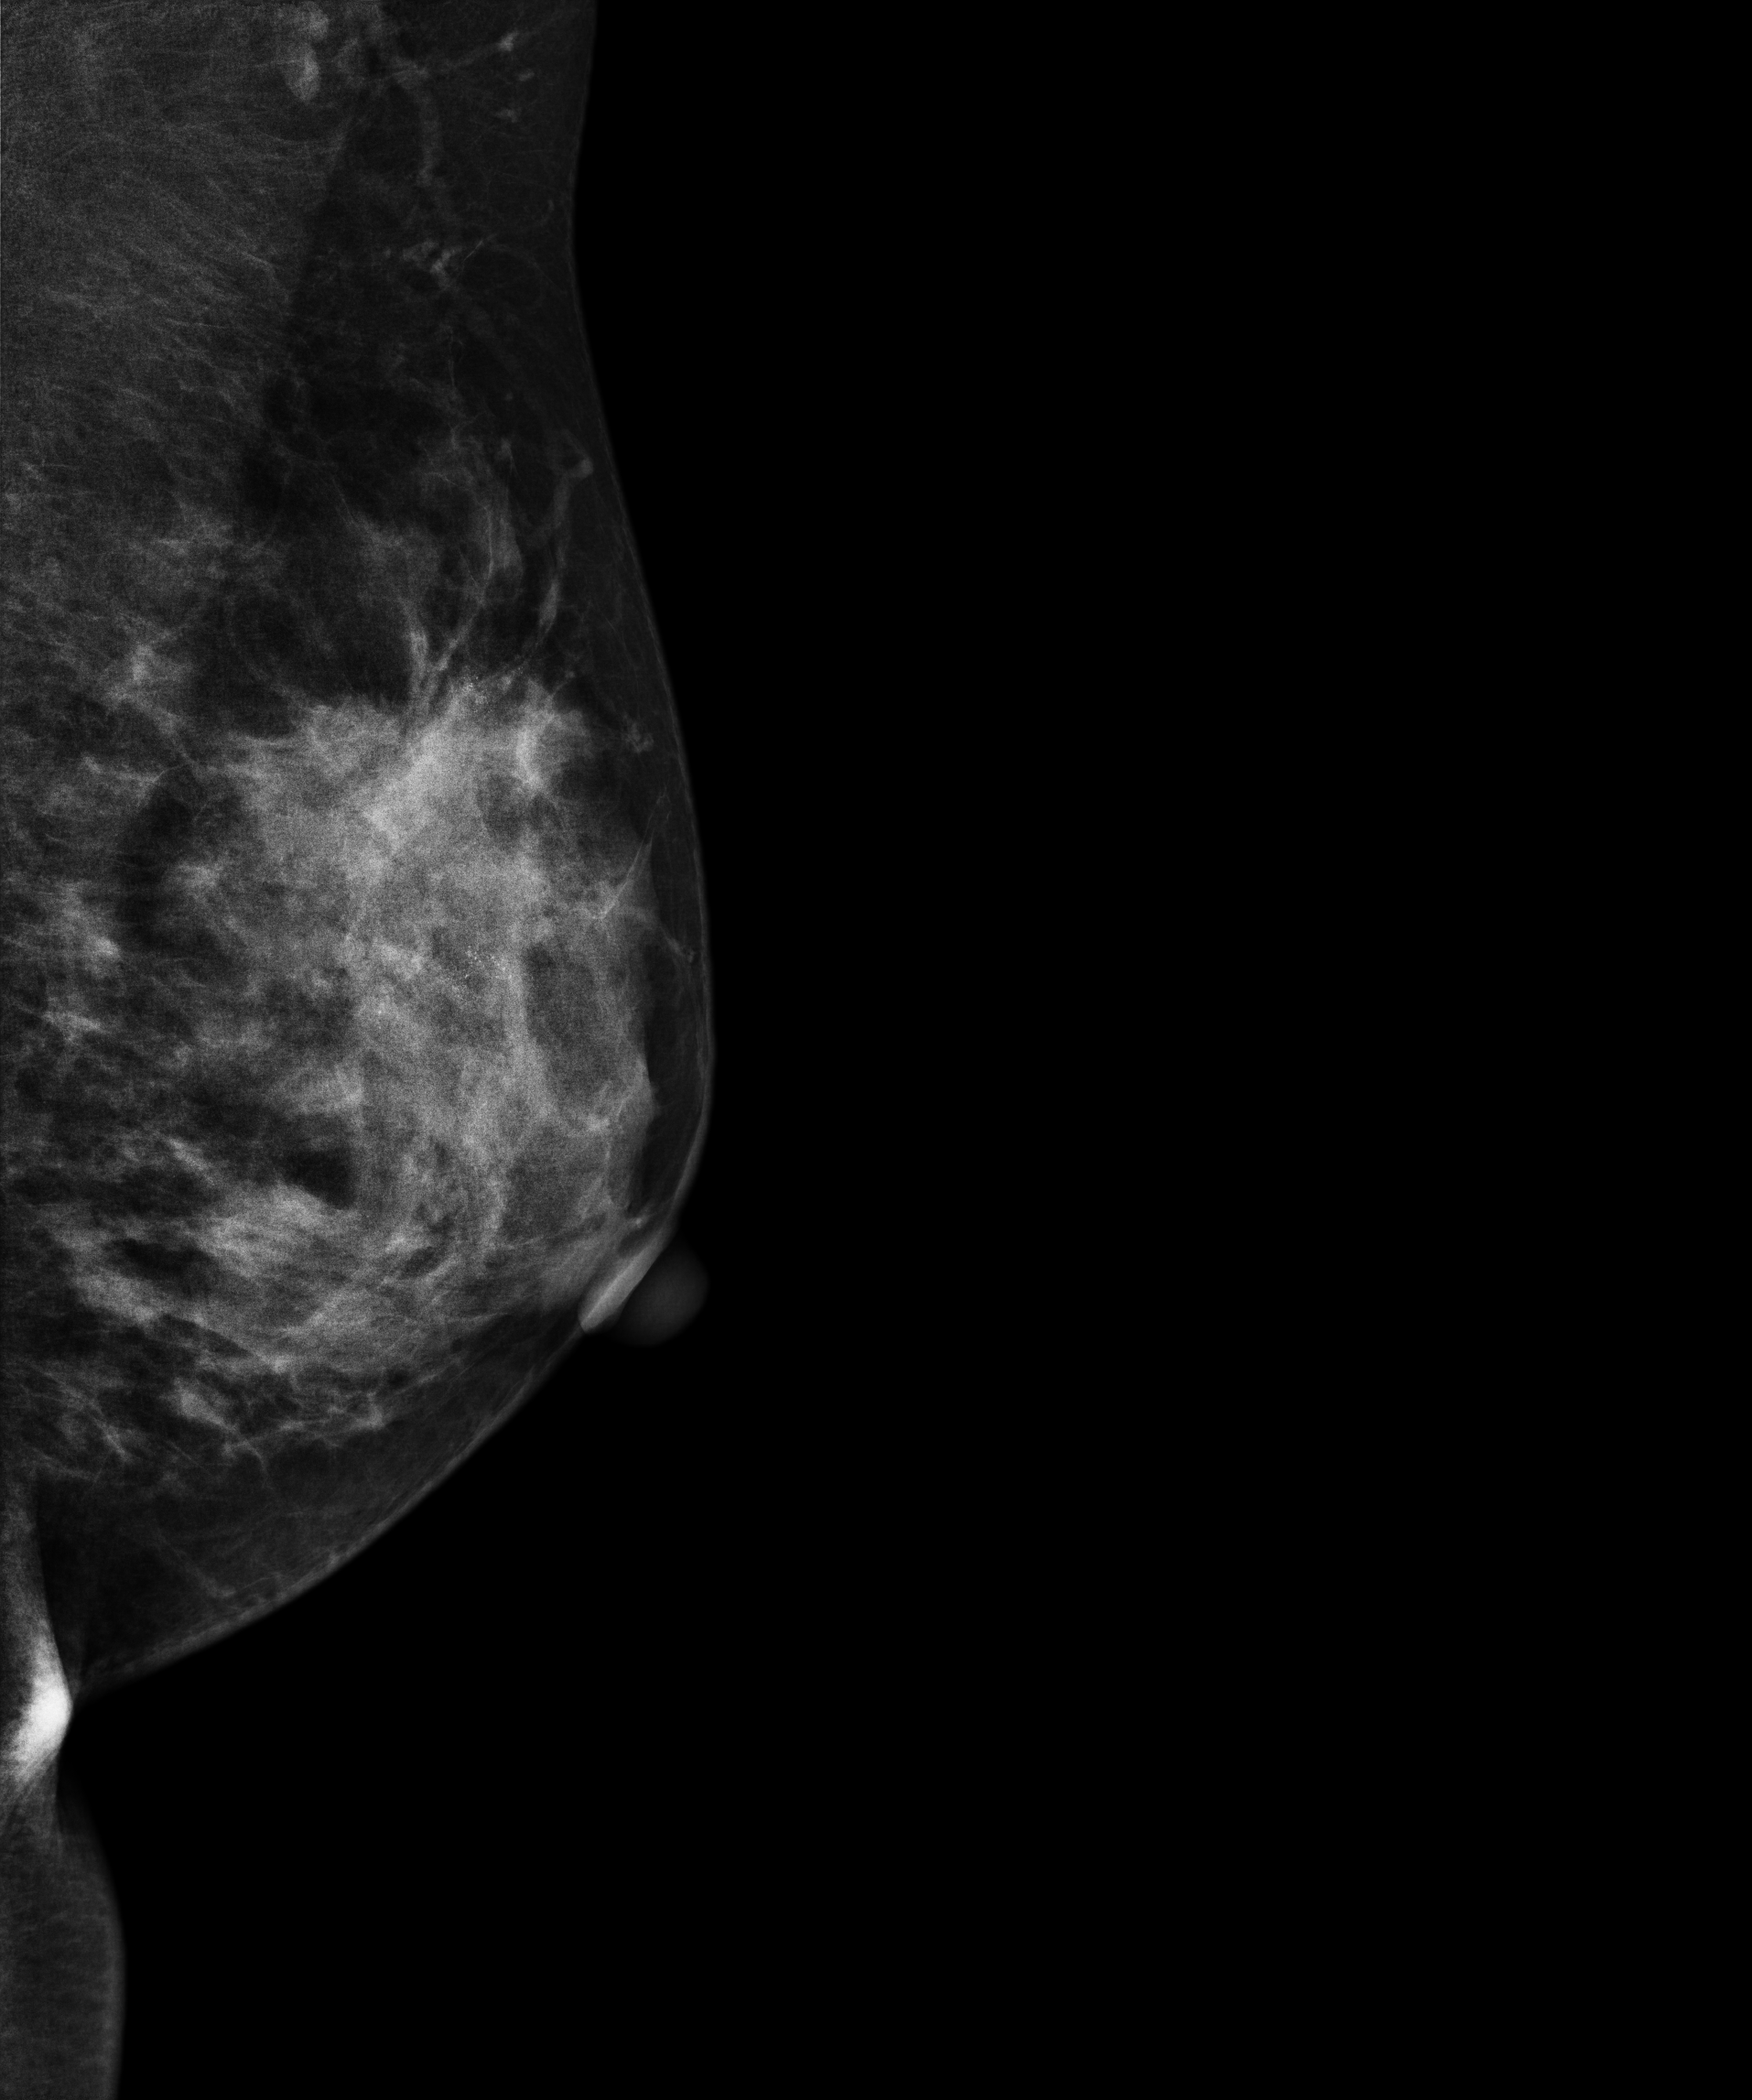
MLO mammogram of the left breast. Patient age 40.
This breast has calcifications, pathology-confirmed malignant. Molecular subtype: luminal A.